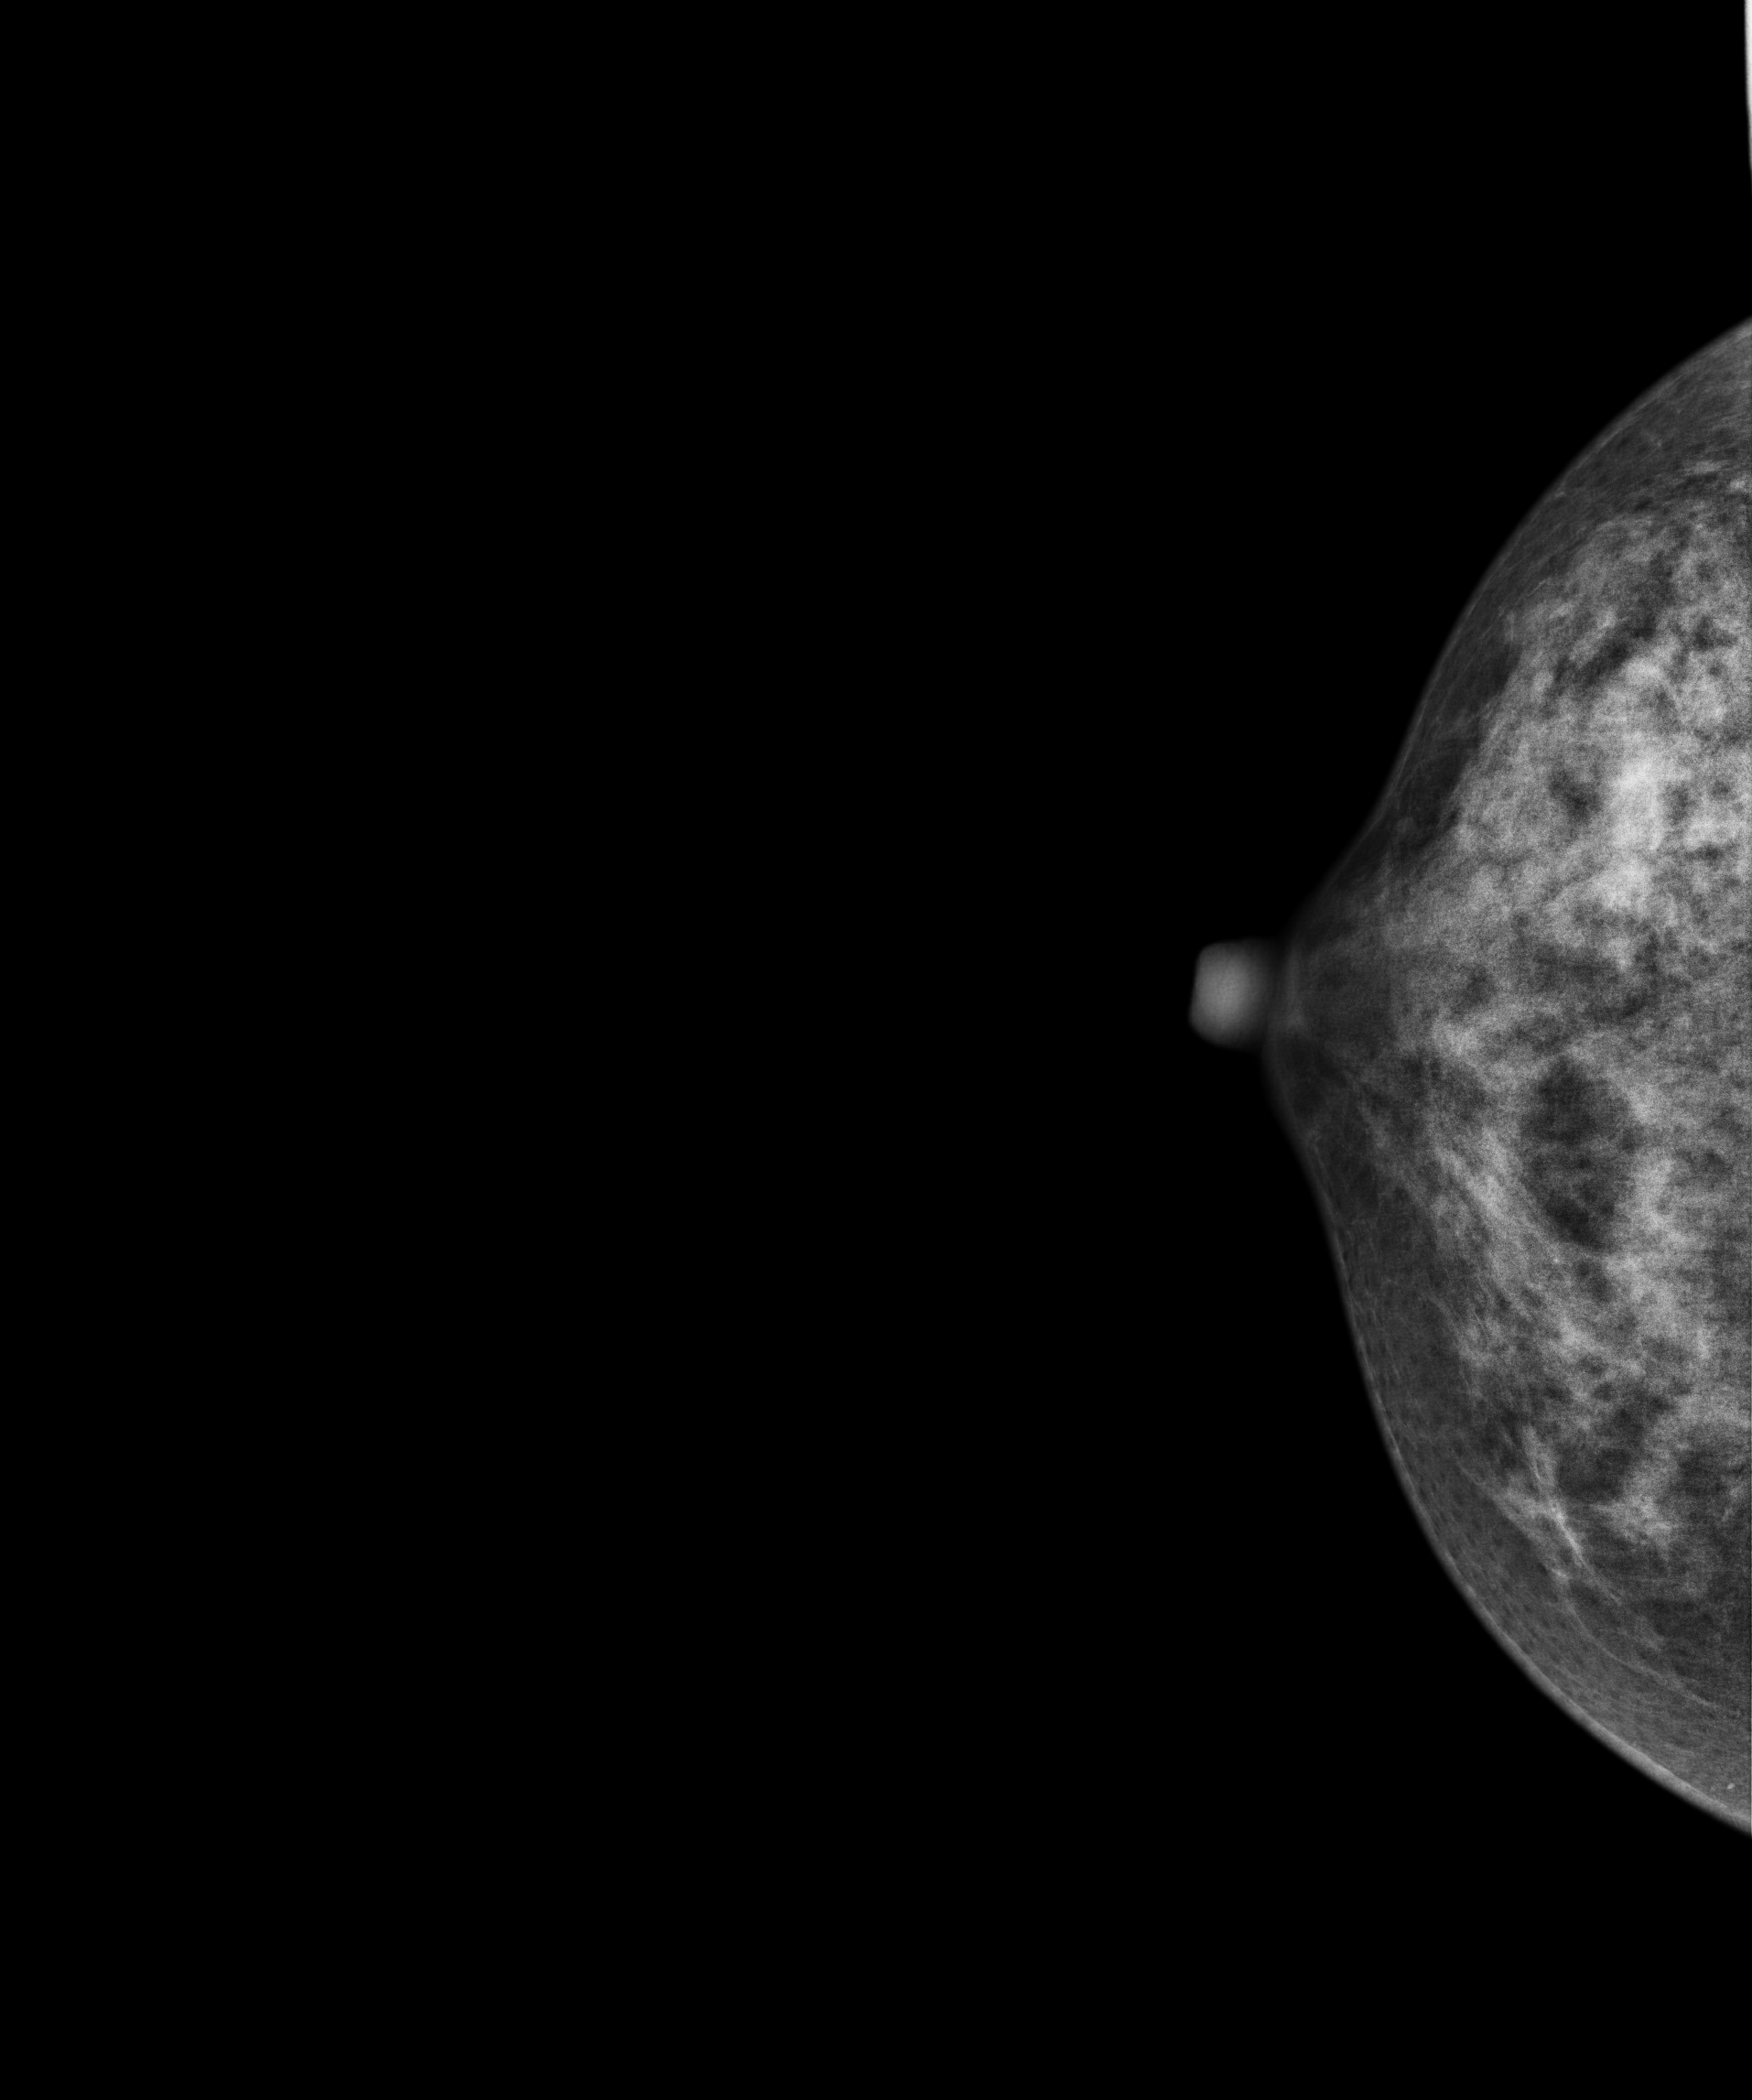
Mammogram, right breast, cranio-caudal view. 38-year-old patient.
This breast has a mass, histologically confirmed malignant. Molecular subtype: luminal A.